Cranio-caudal mammogram of the right breast. 45-year-old patient.
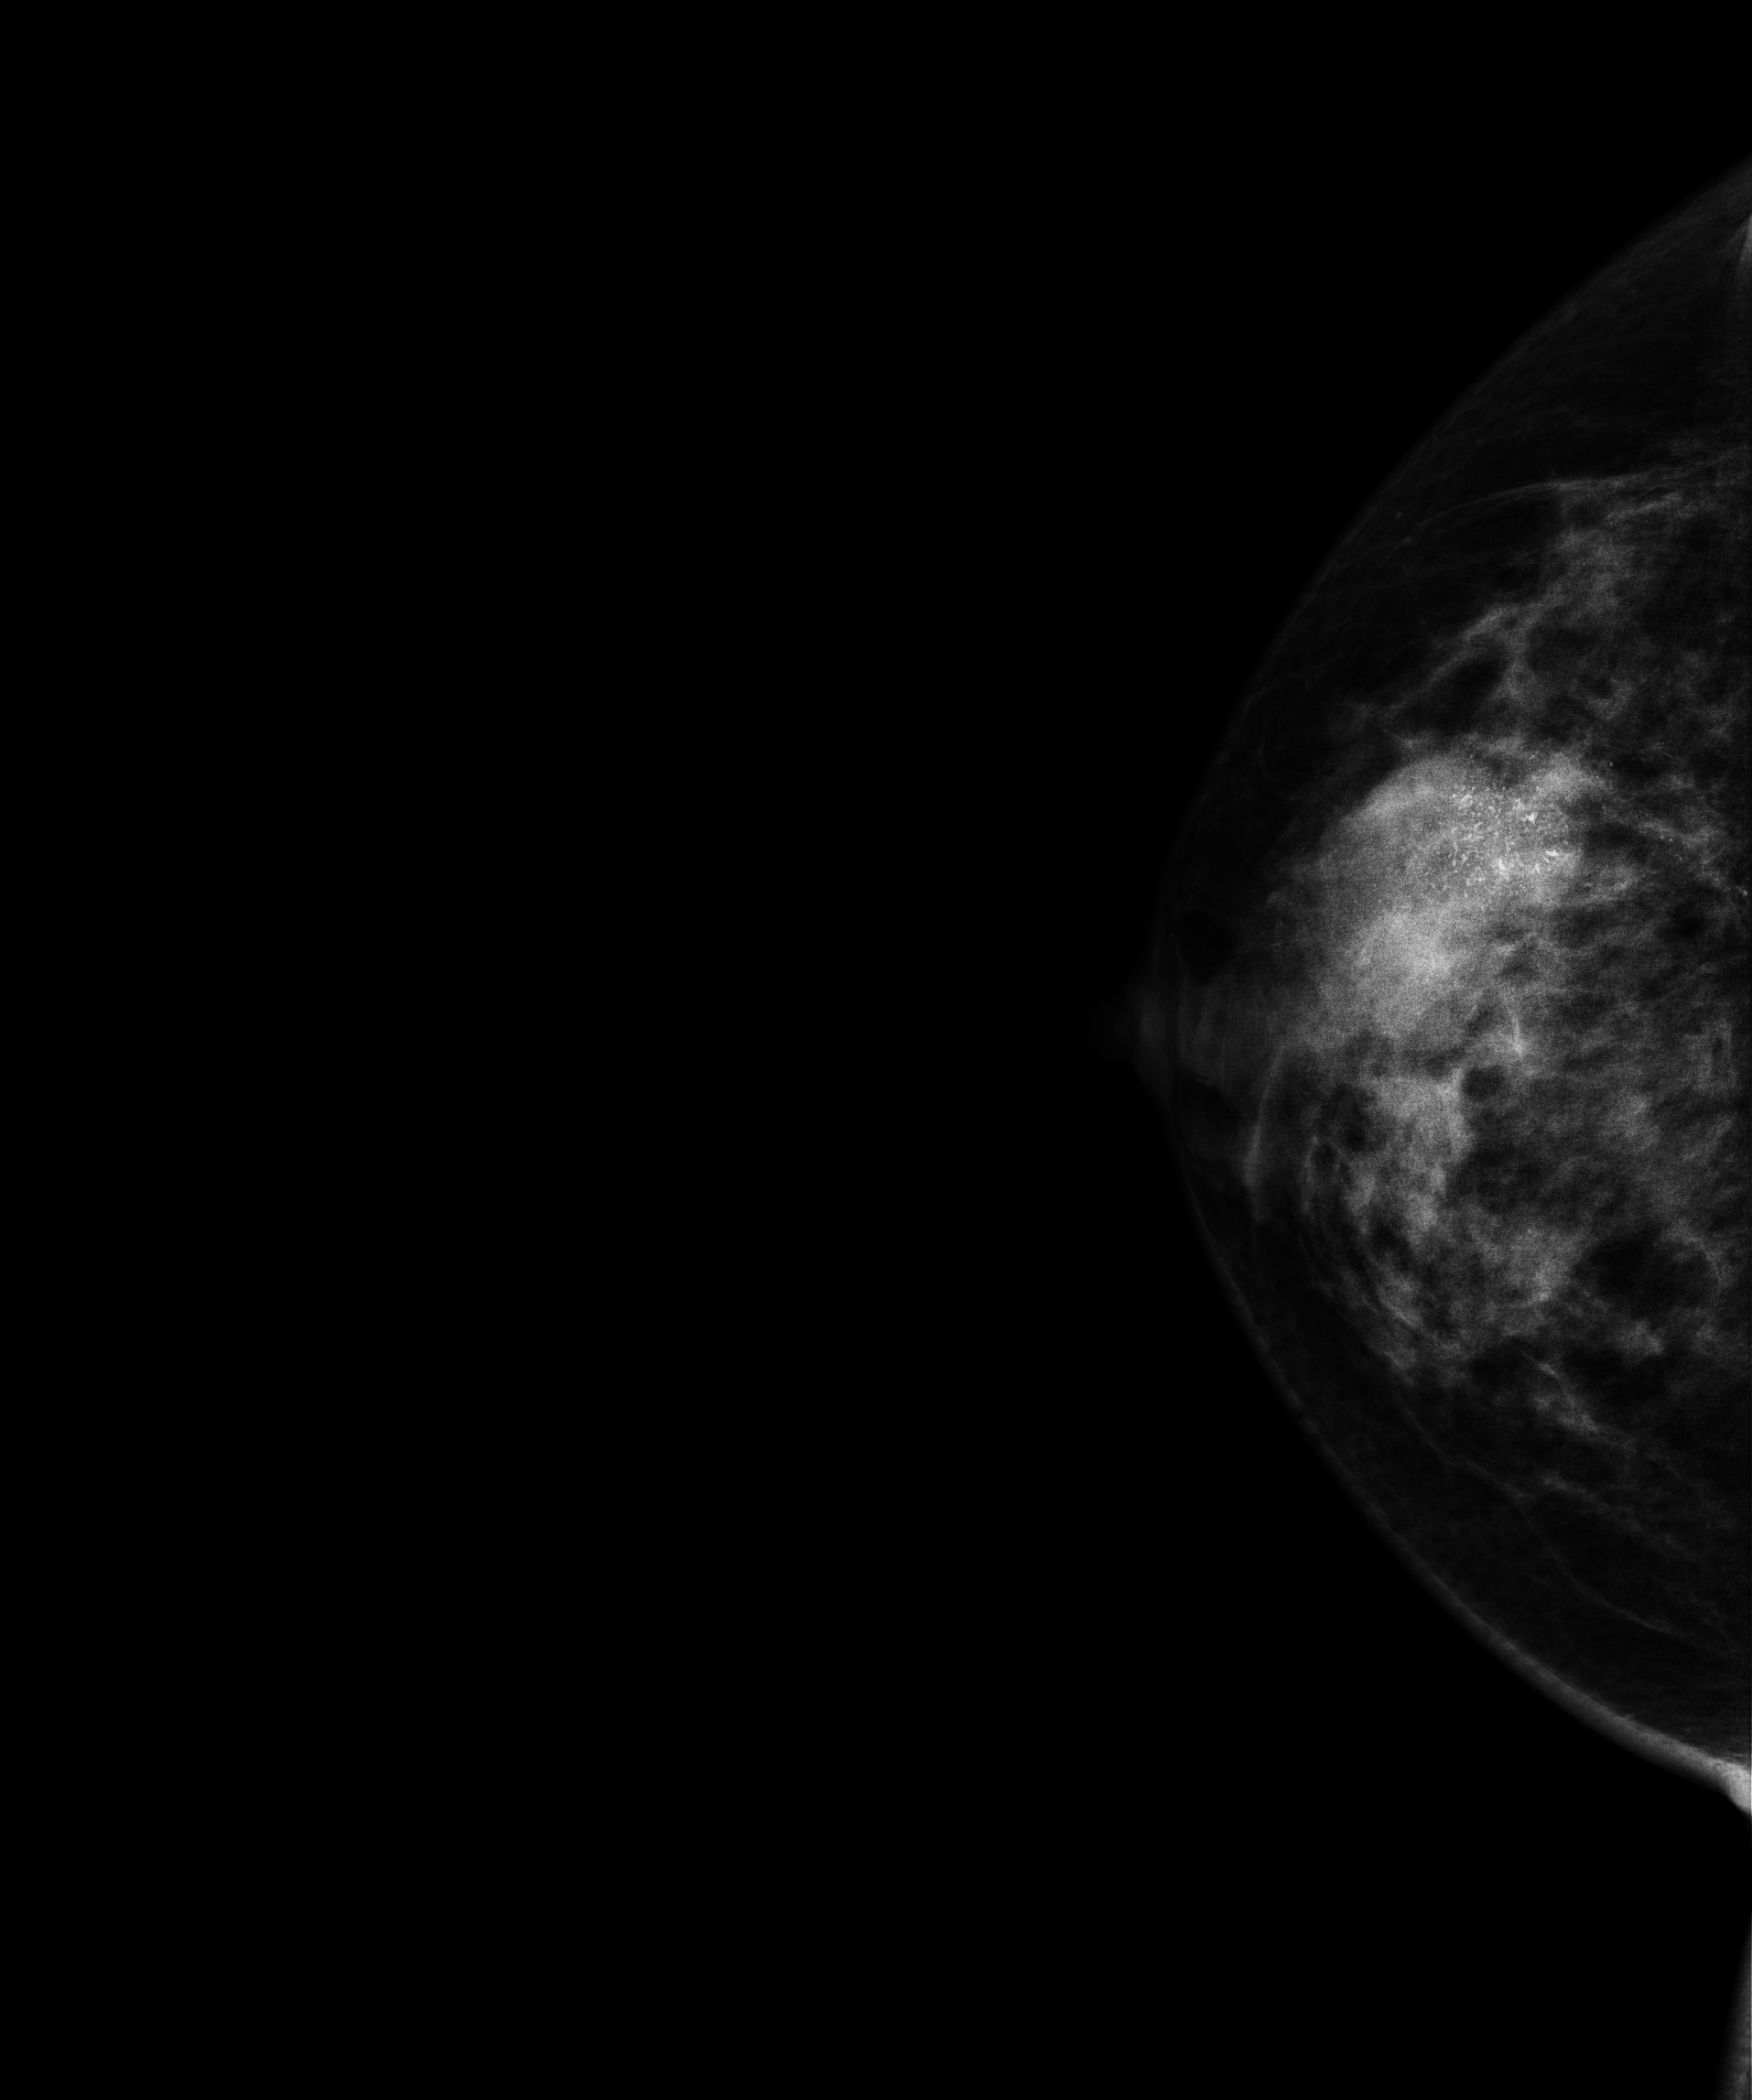
This breast has a mass and calcifications, biopsy-proven malignant. Molecular subtype: luminal B.